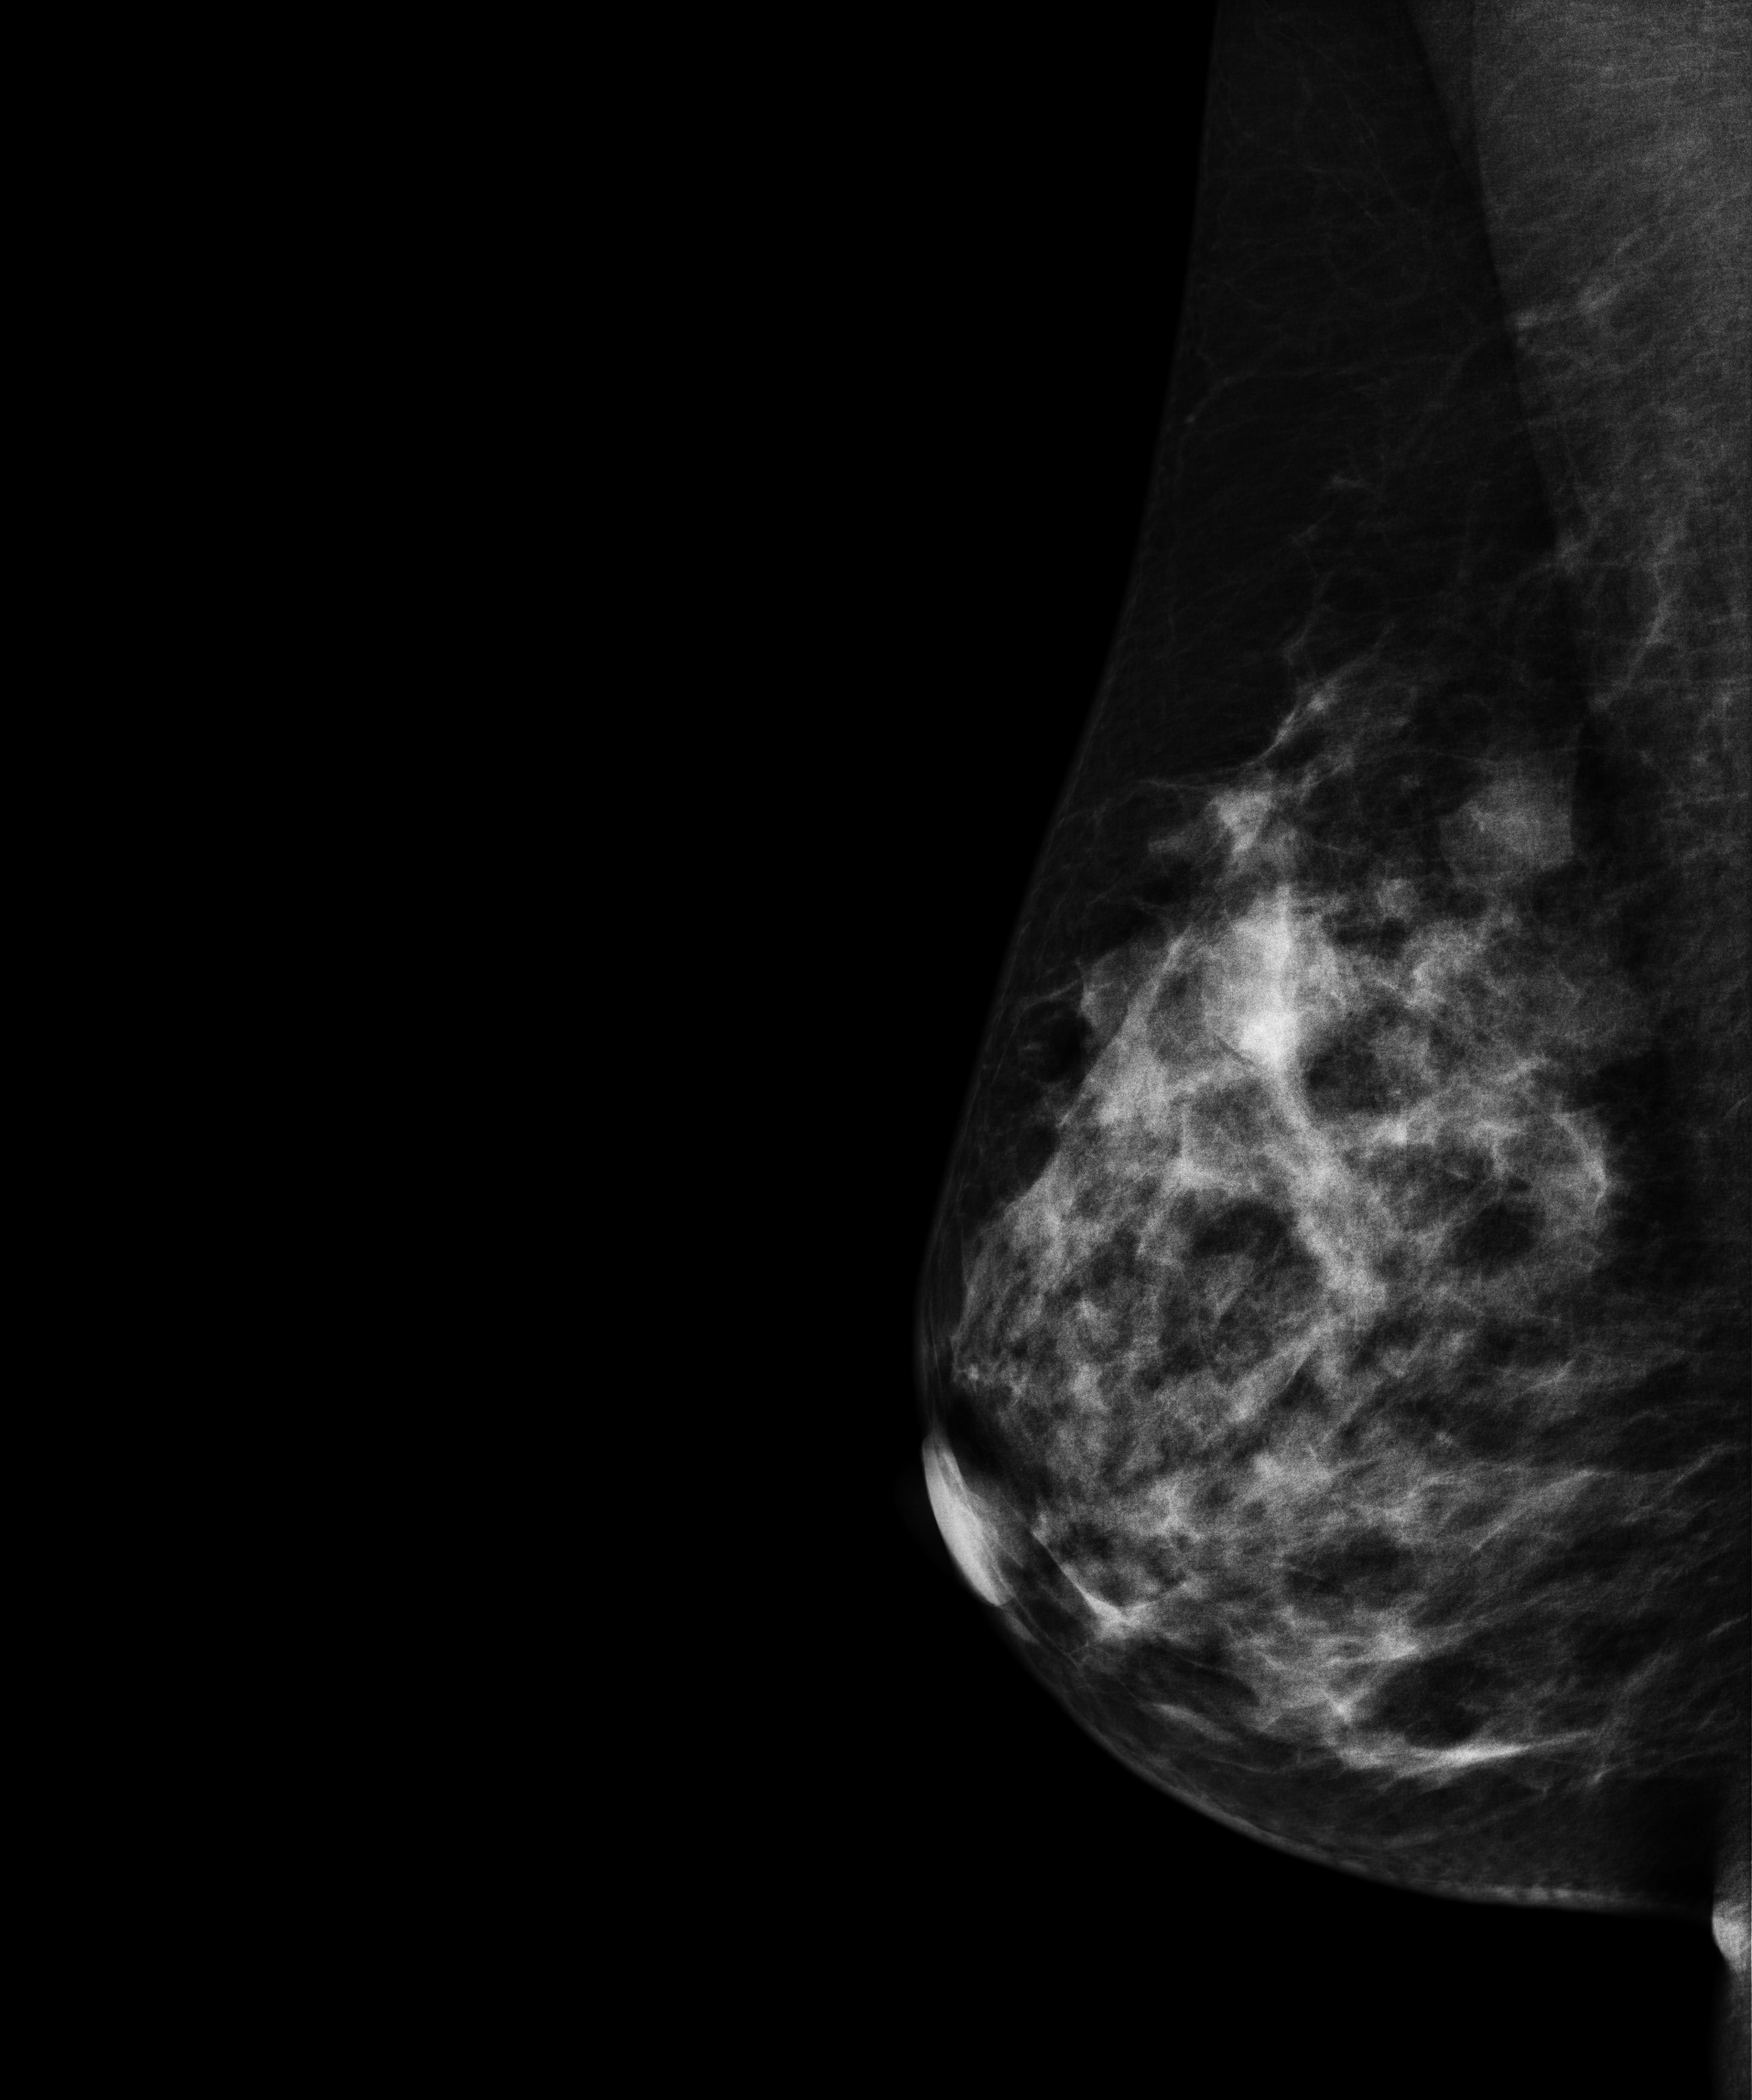
Digital mammography. Right breast, MLO projection. Patient age 48.
This breast has a mass, pathology-confirmed malignant.